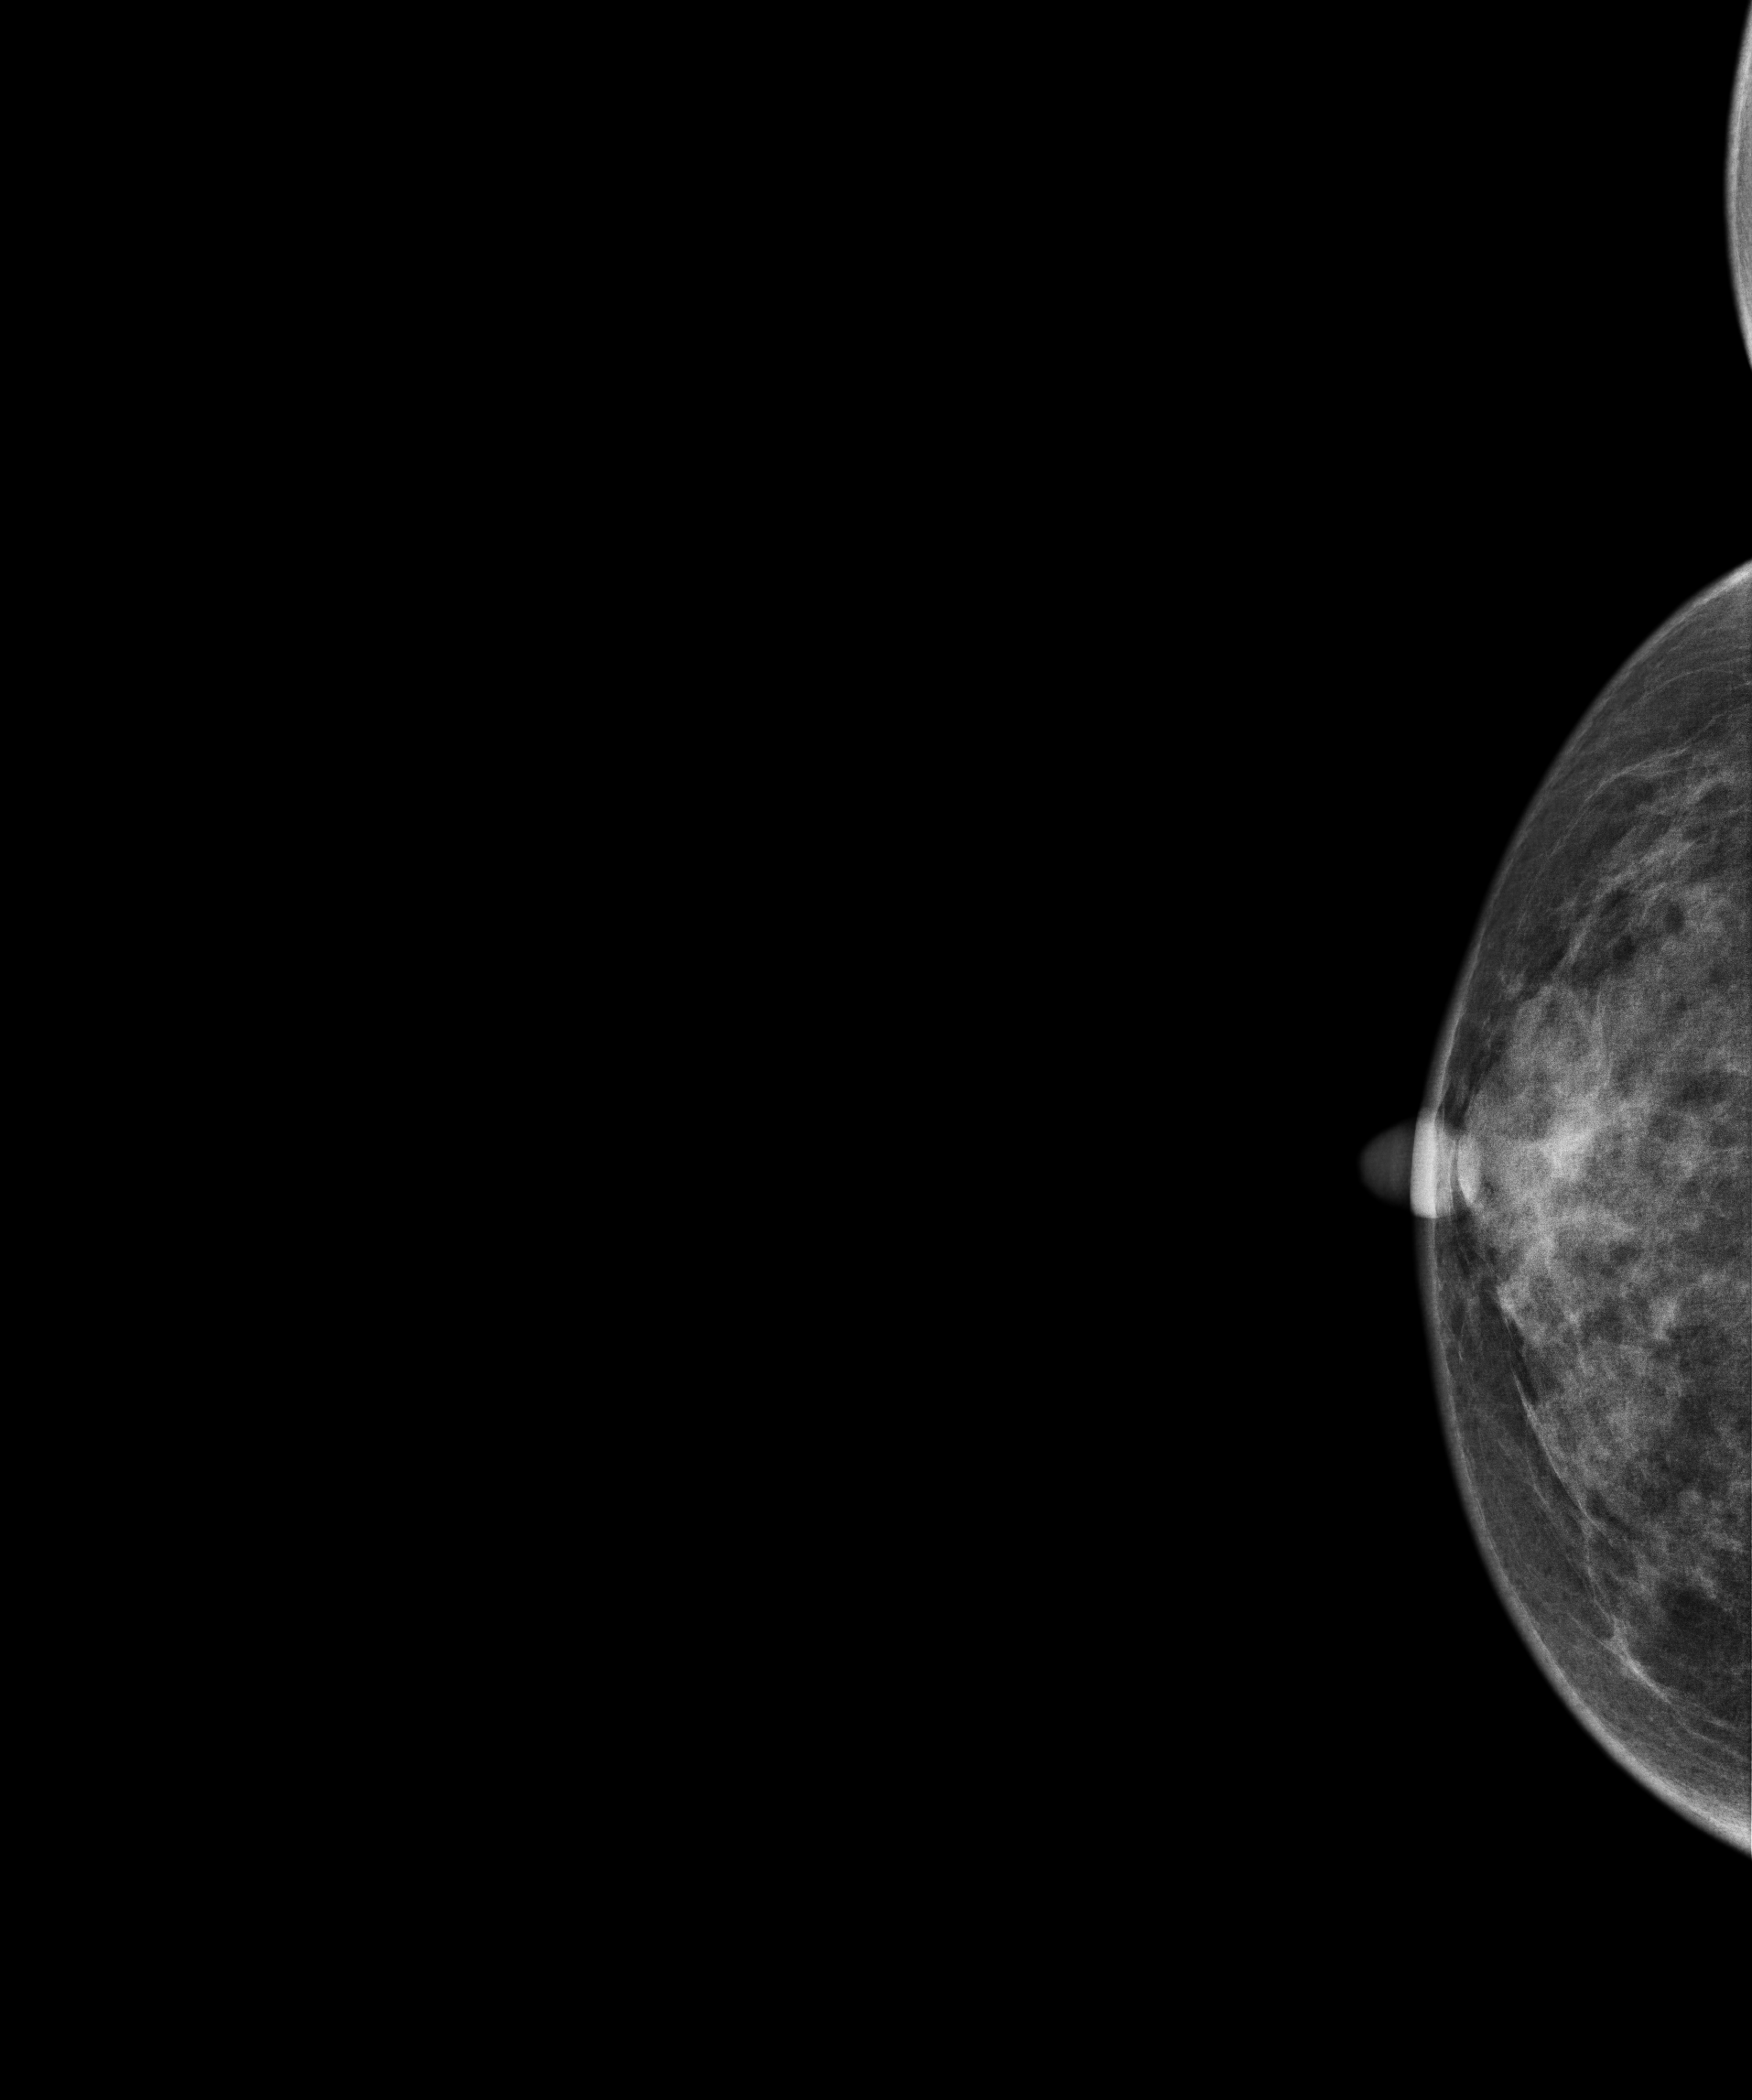
Digital mammography. Right breast, CC projection. 58-year-old patient.
Contralateral breast — no documented abnormality on this side.